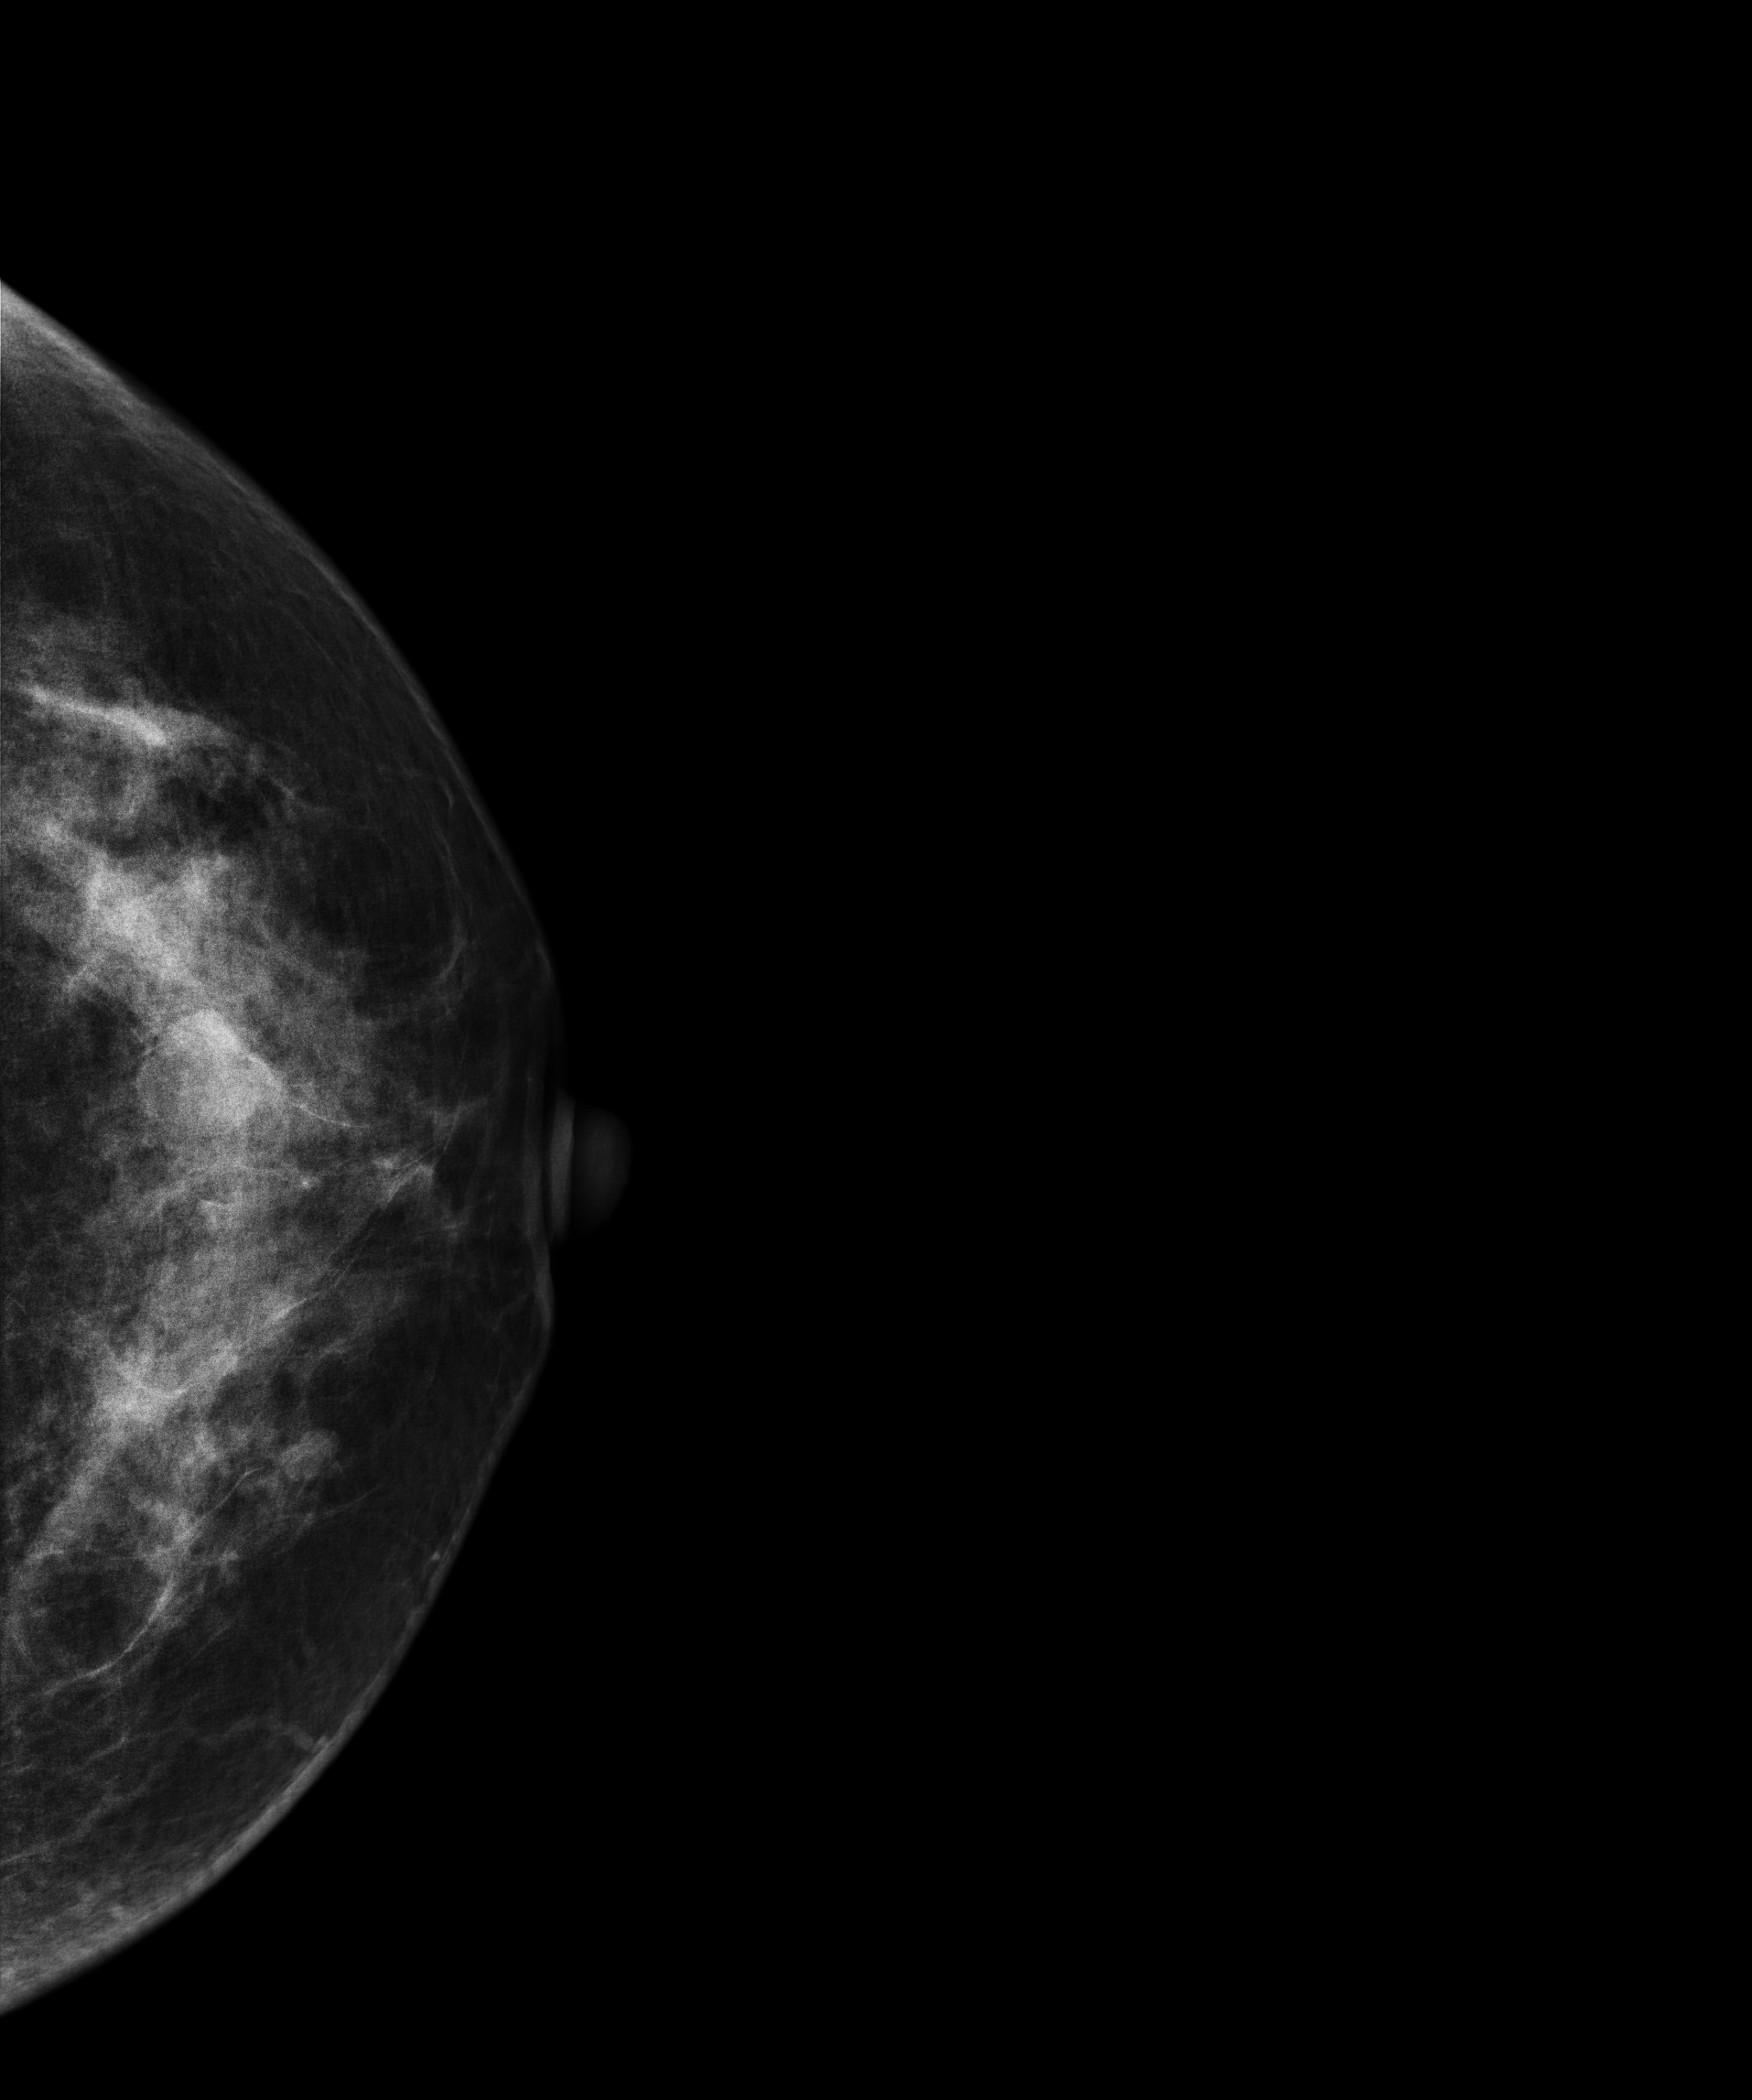
Left-breast mammogram, CC. Patient age 48.
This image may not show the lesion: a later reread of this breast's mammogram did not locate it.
This breast has a mass, pathology-confirmed benign.